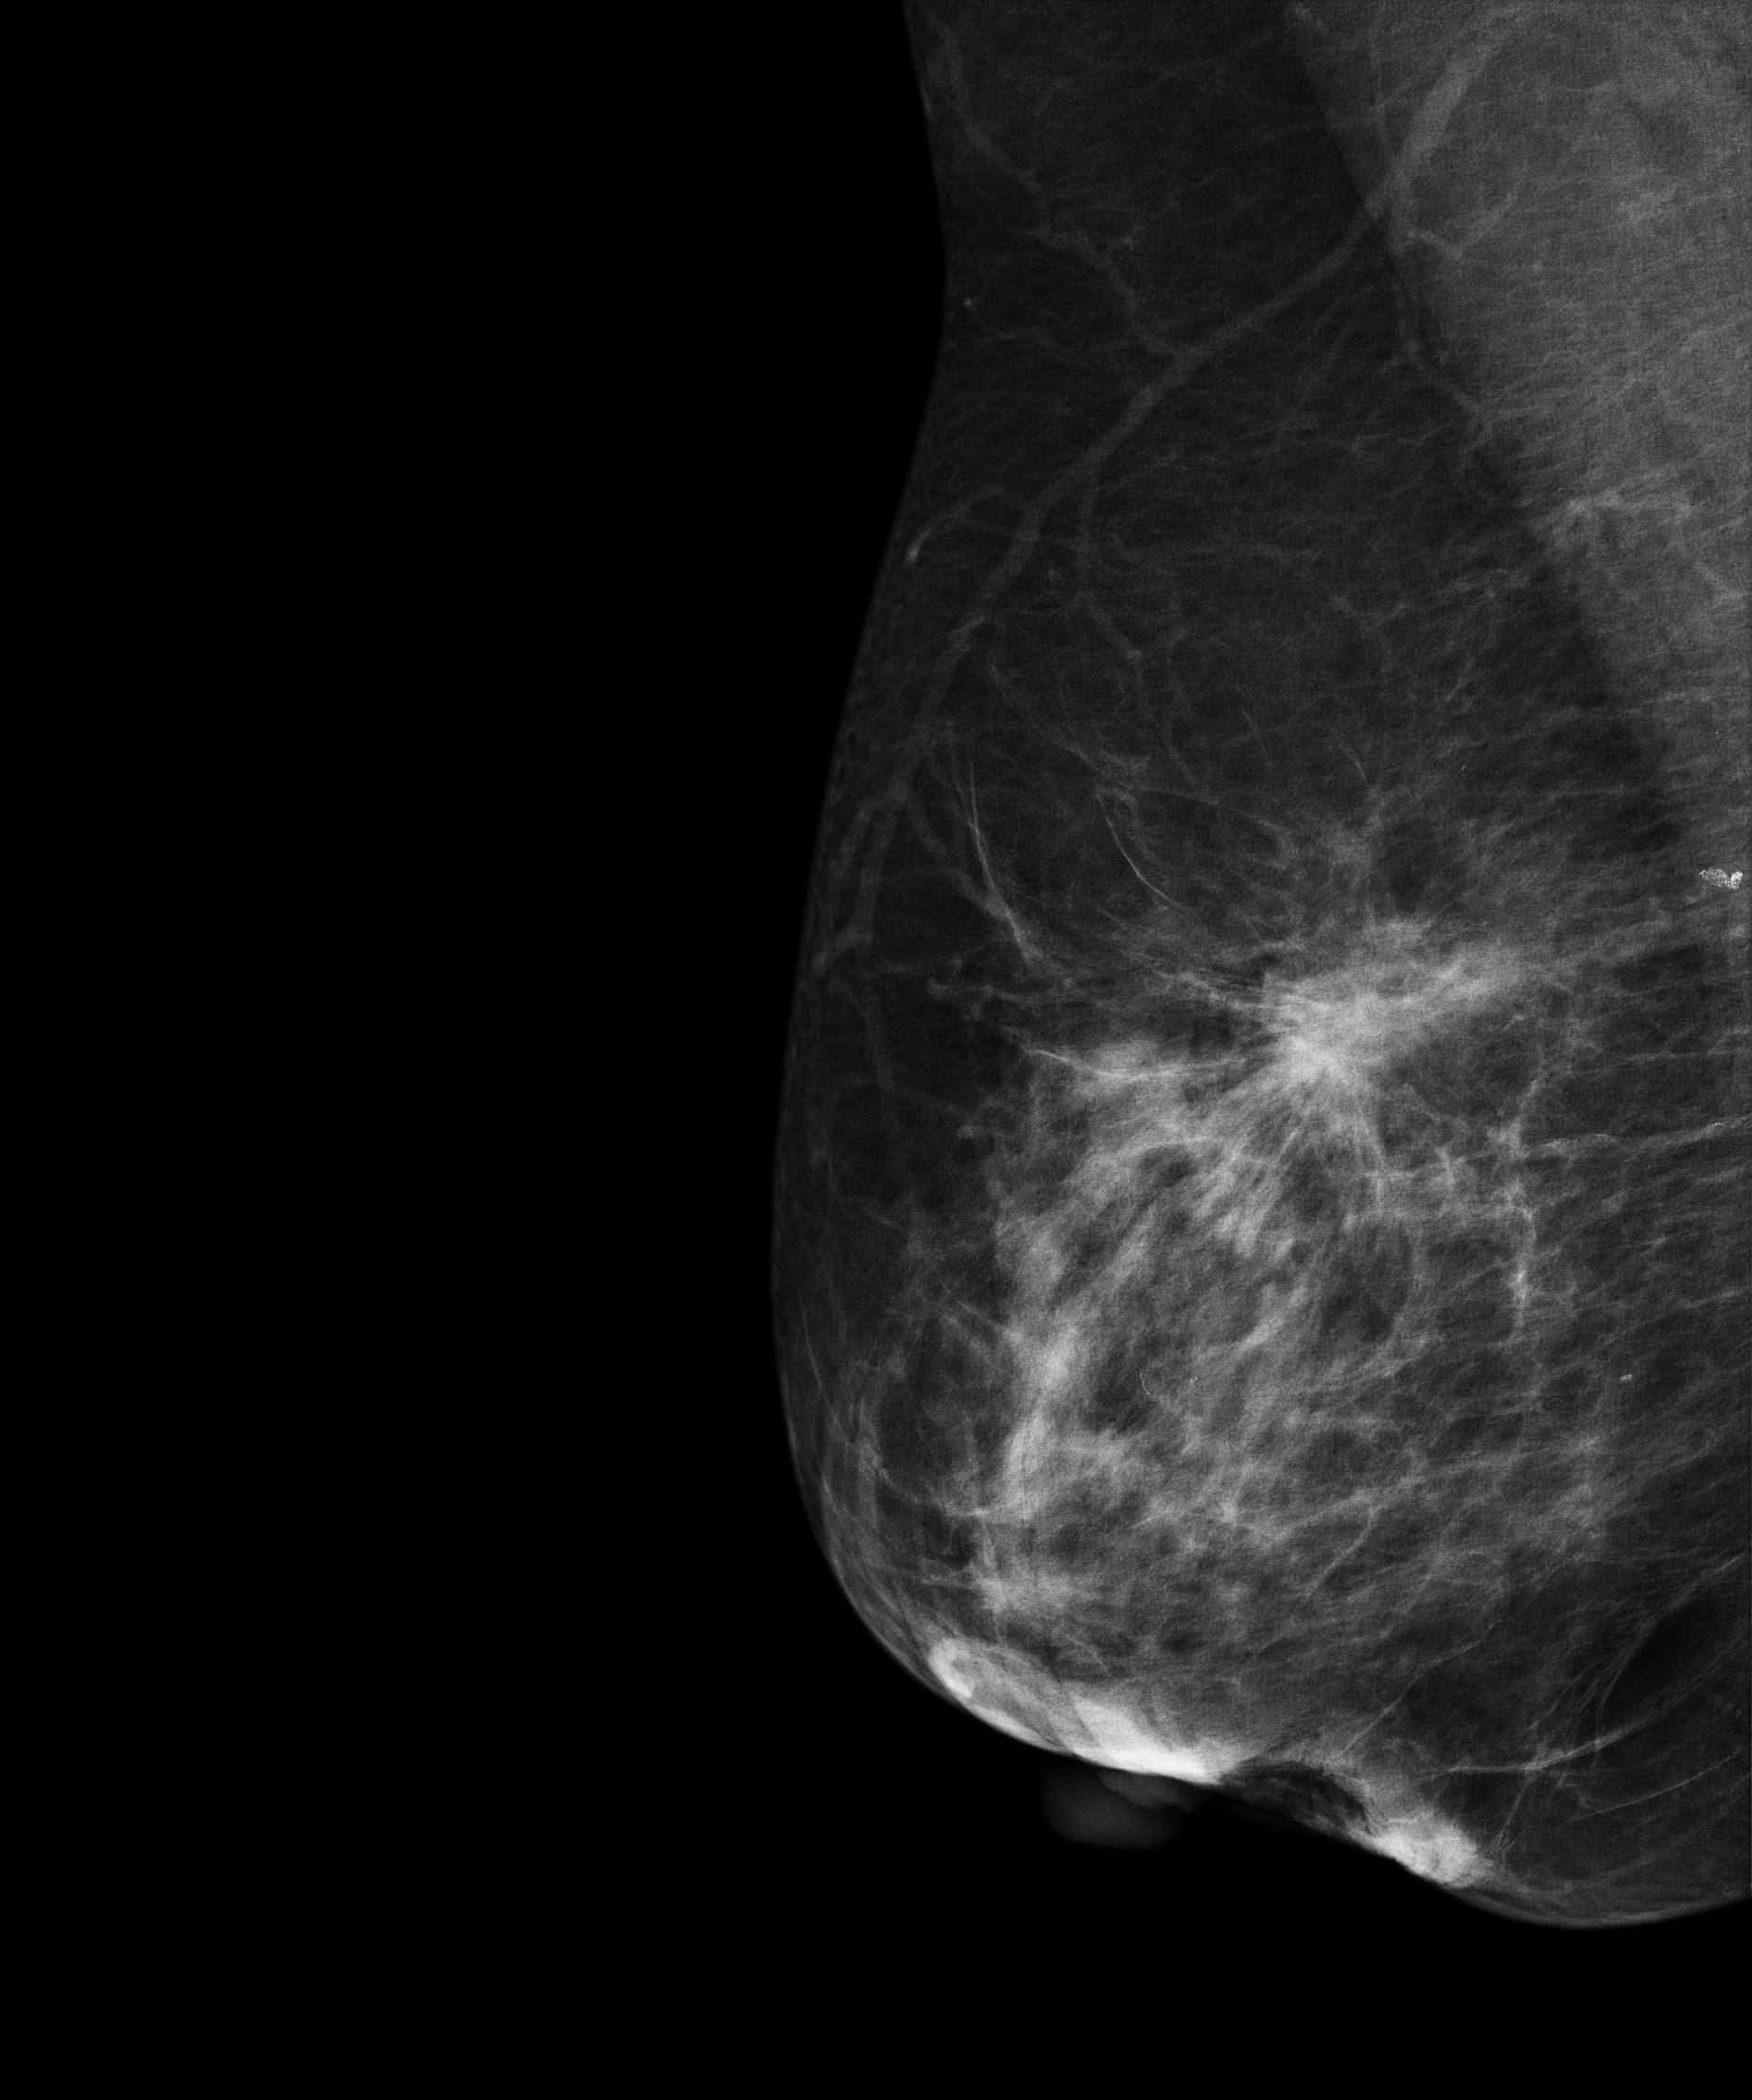
Mammogram, right breast, medio-lateral oblique view. 76-year-old patient.
This breast has a mass, biopsy-proven malignant. Molecular subtype: luminal A.